Right-breast mammogram, CC. 50-year-old patient.
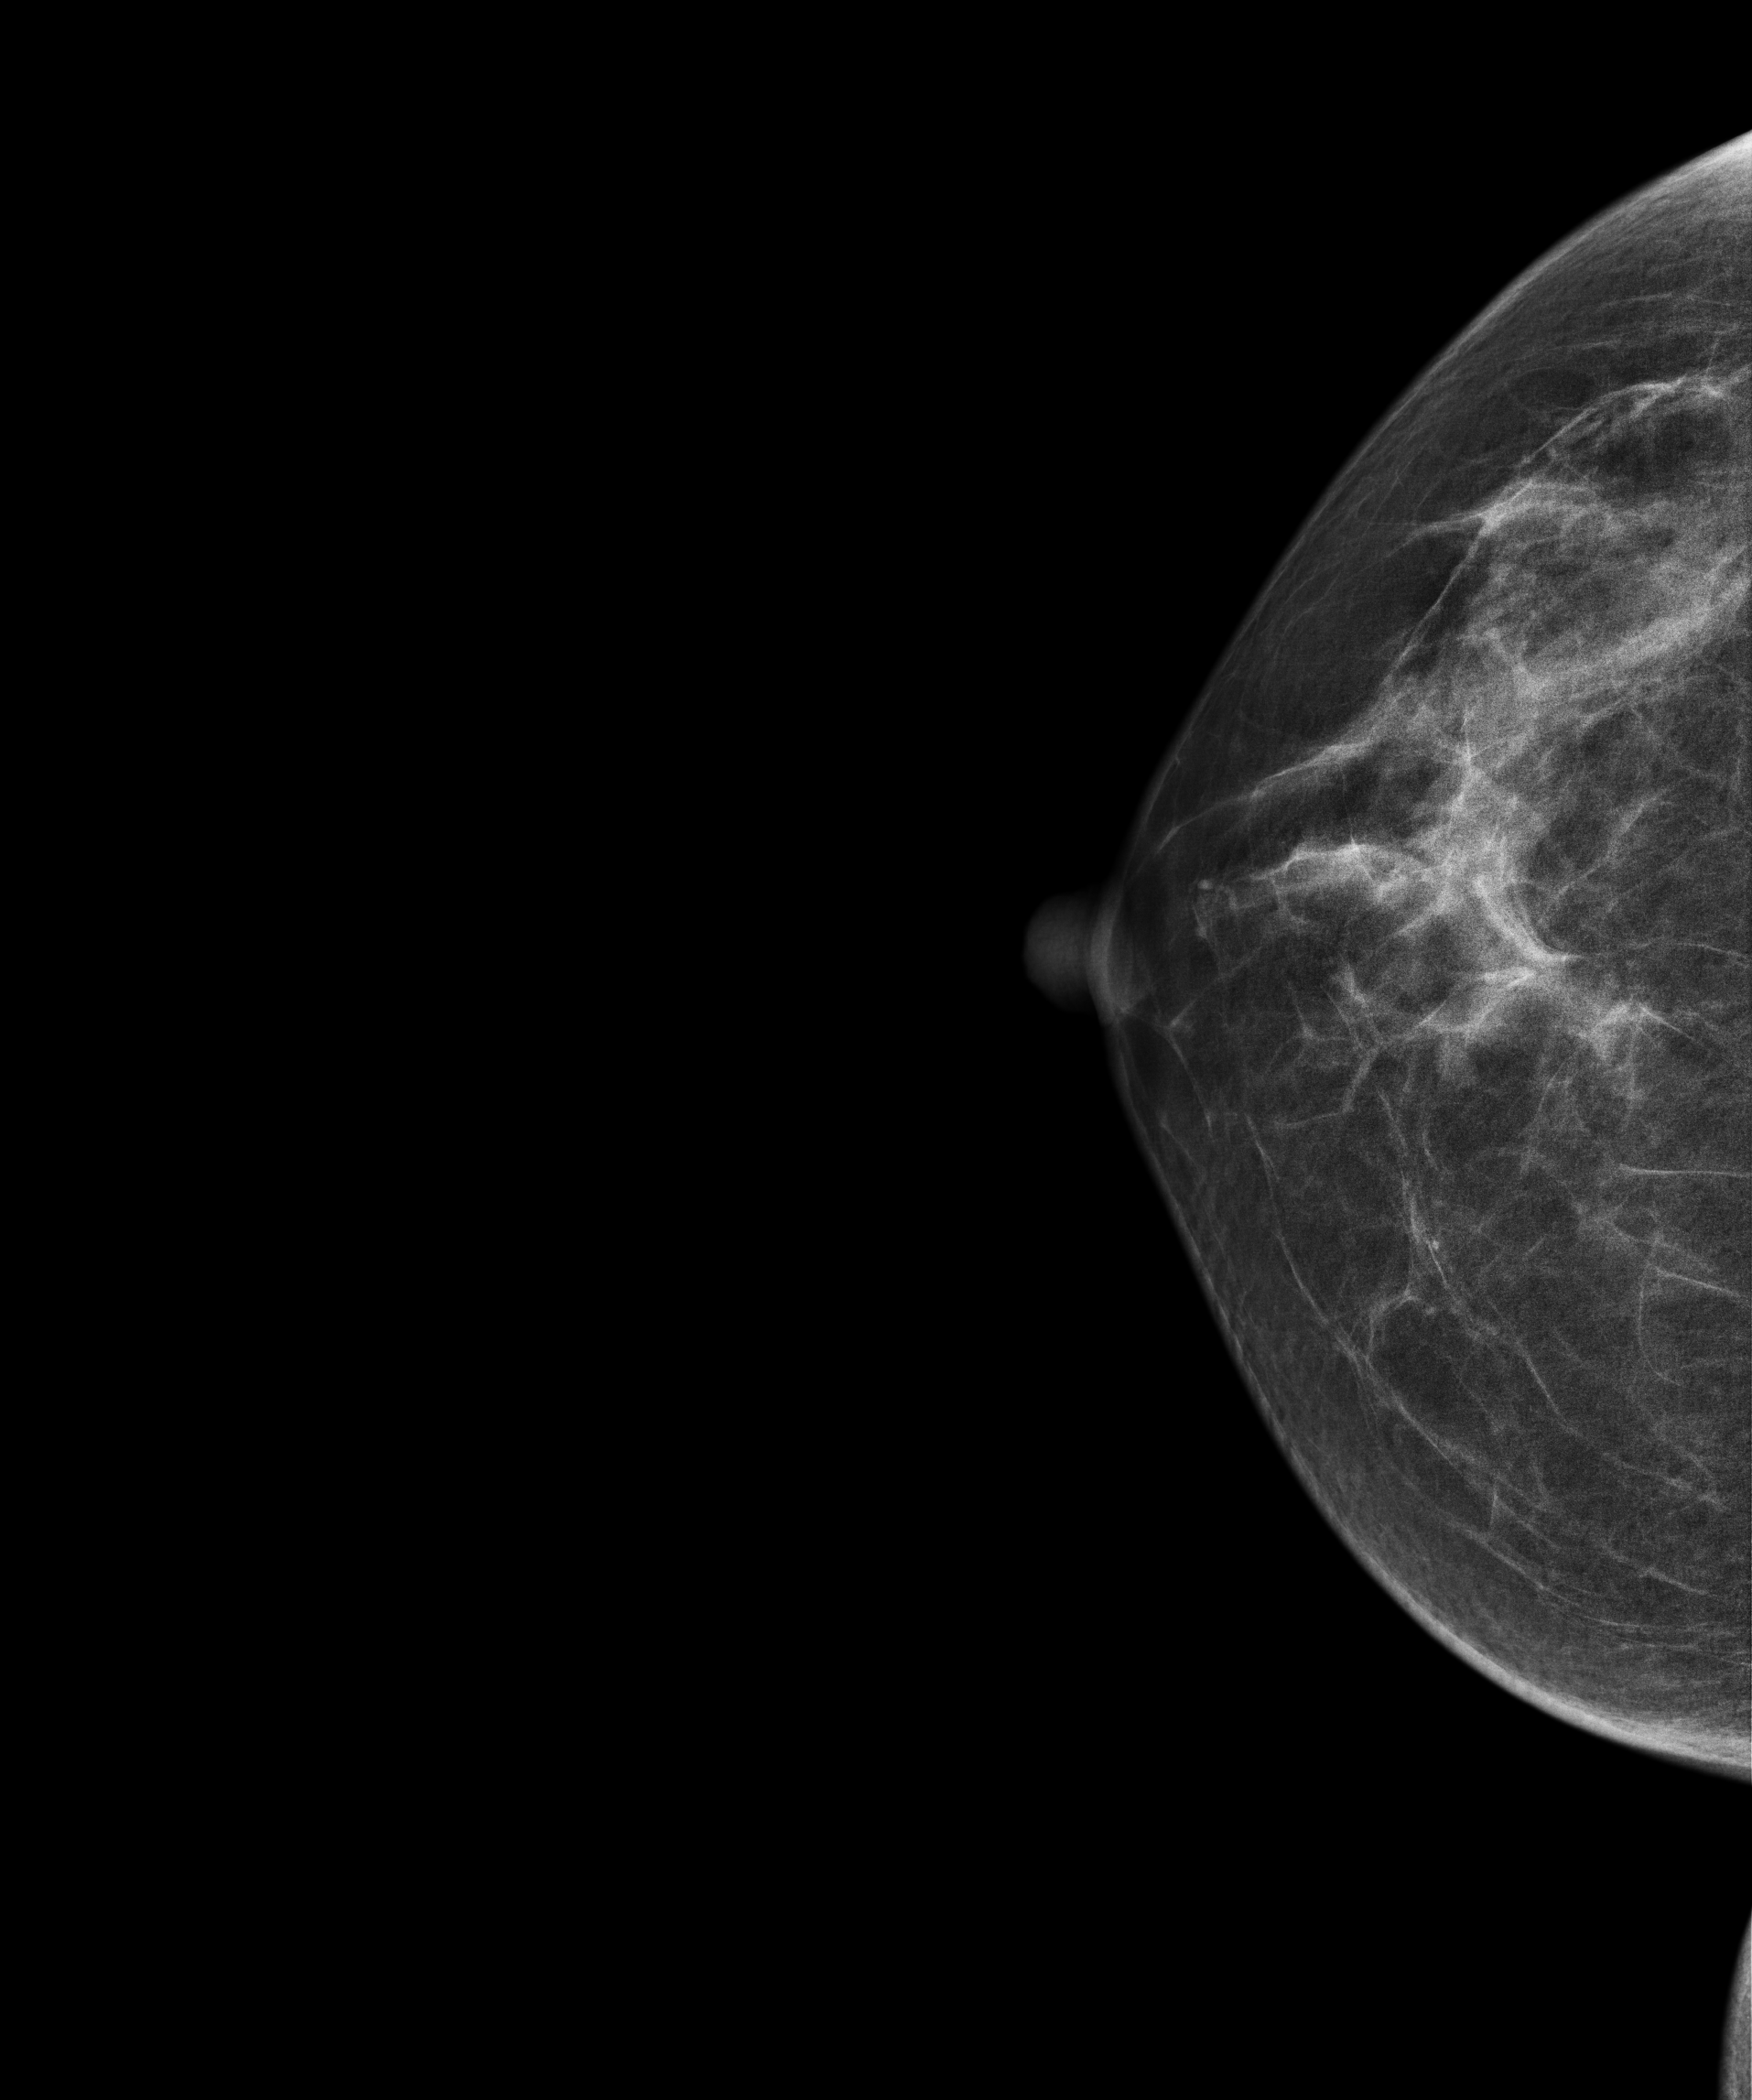
Contralateral breast — no documented abnormality on this side.